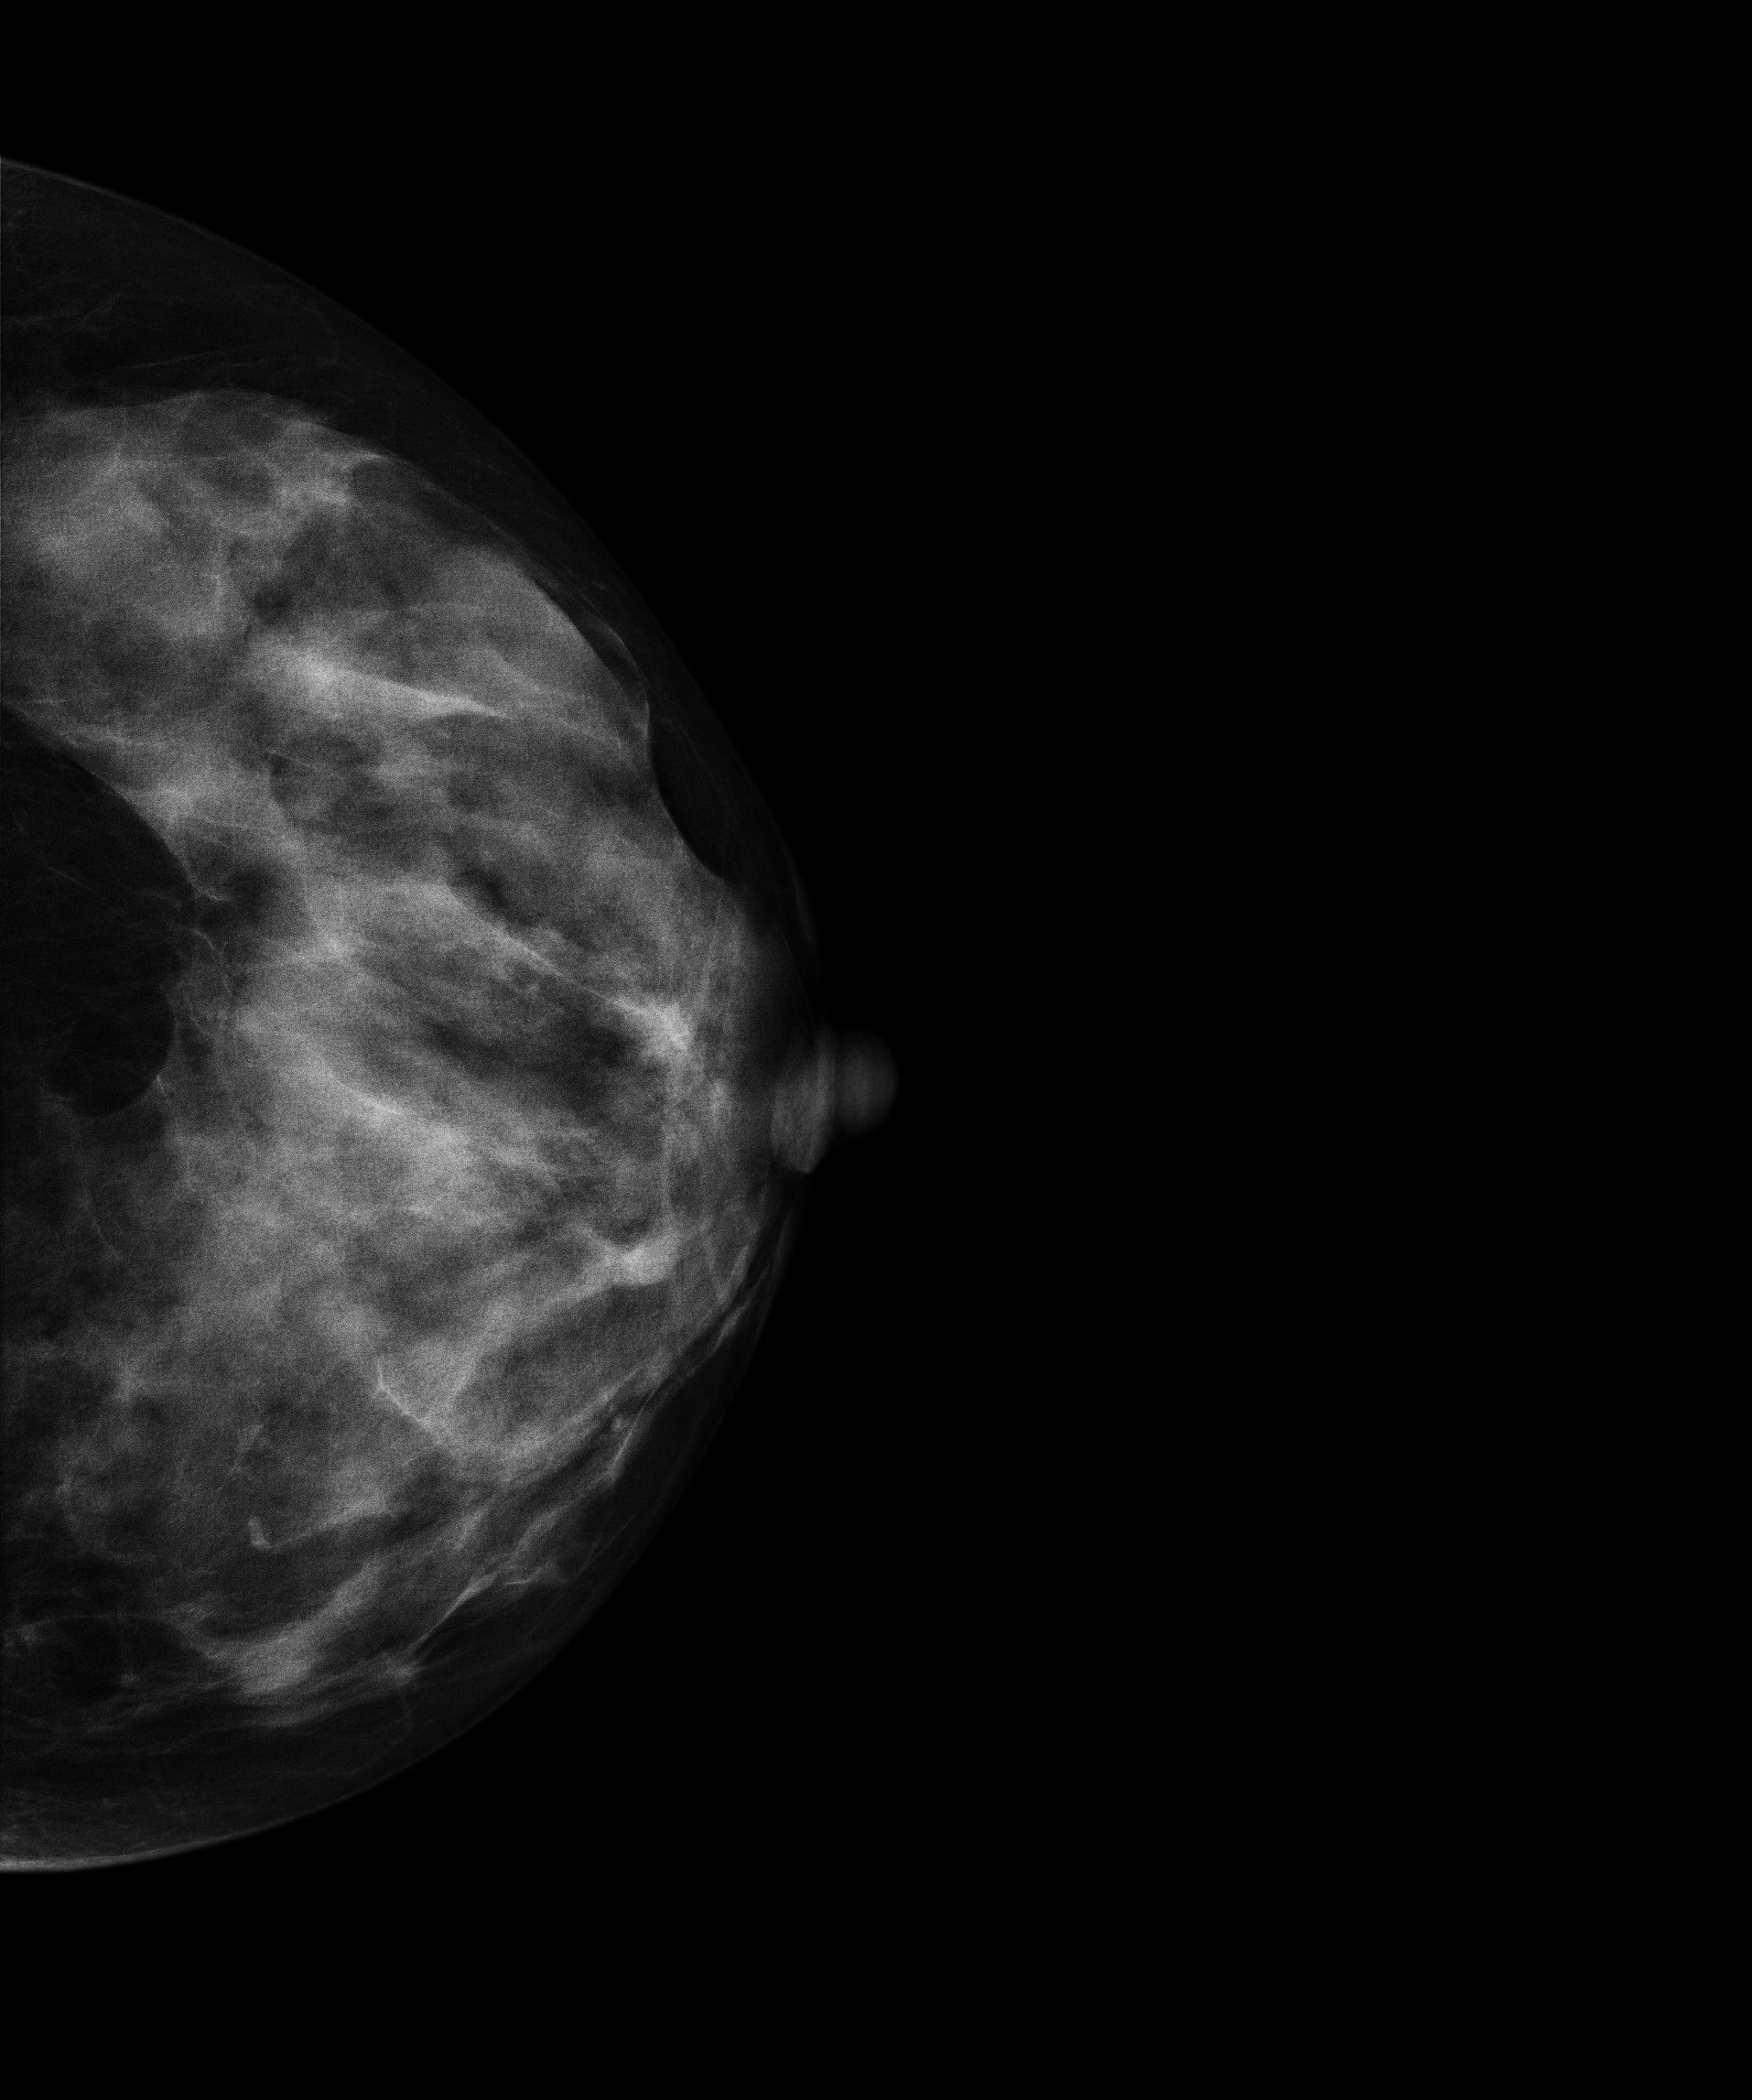
Digital mammography. Left breast, cranio-caudal projection. Patient age 51.
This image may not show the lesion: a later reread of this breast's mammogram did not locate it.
This breast has a mass, histologically confirmed benign.